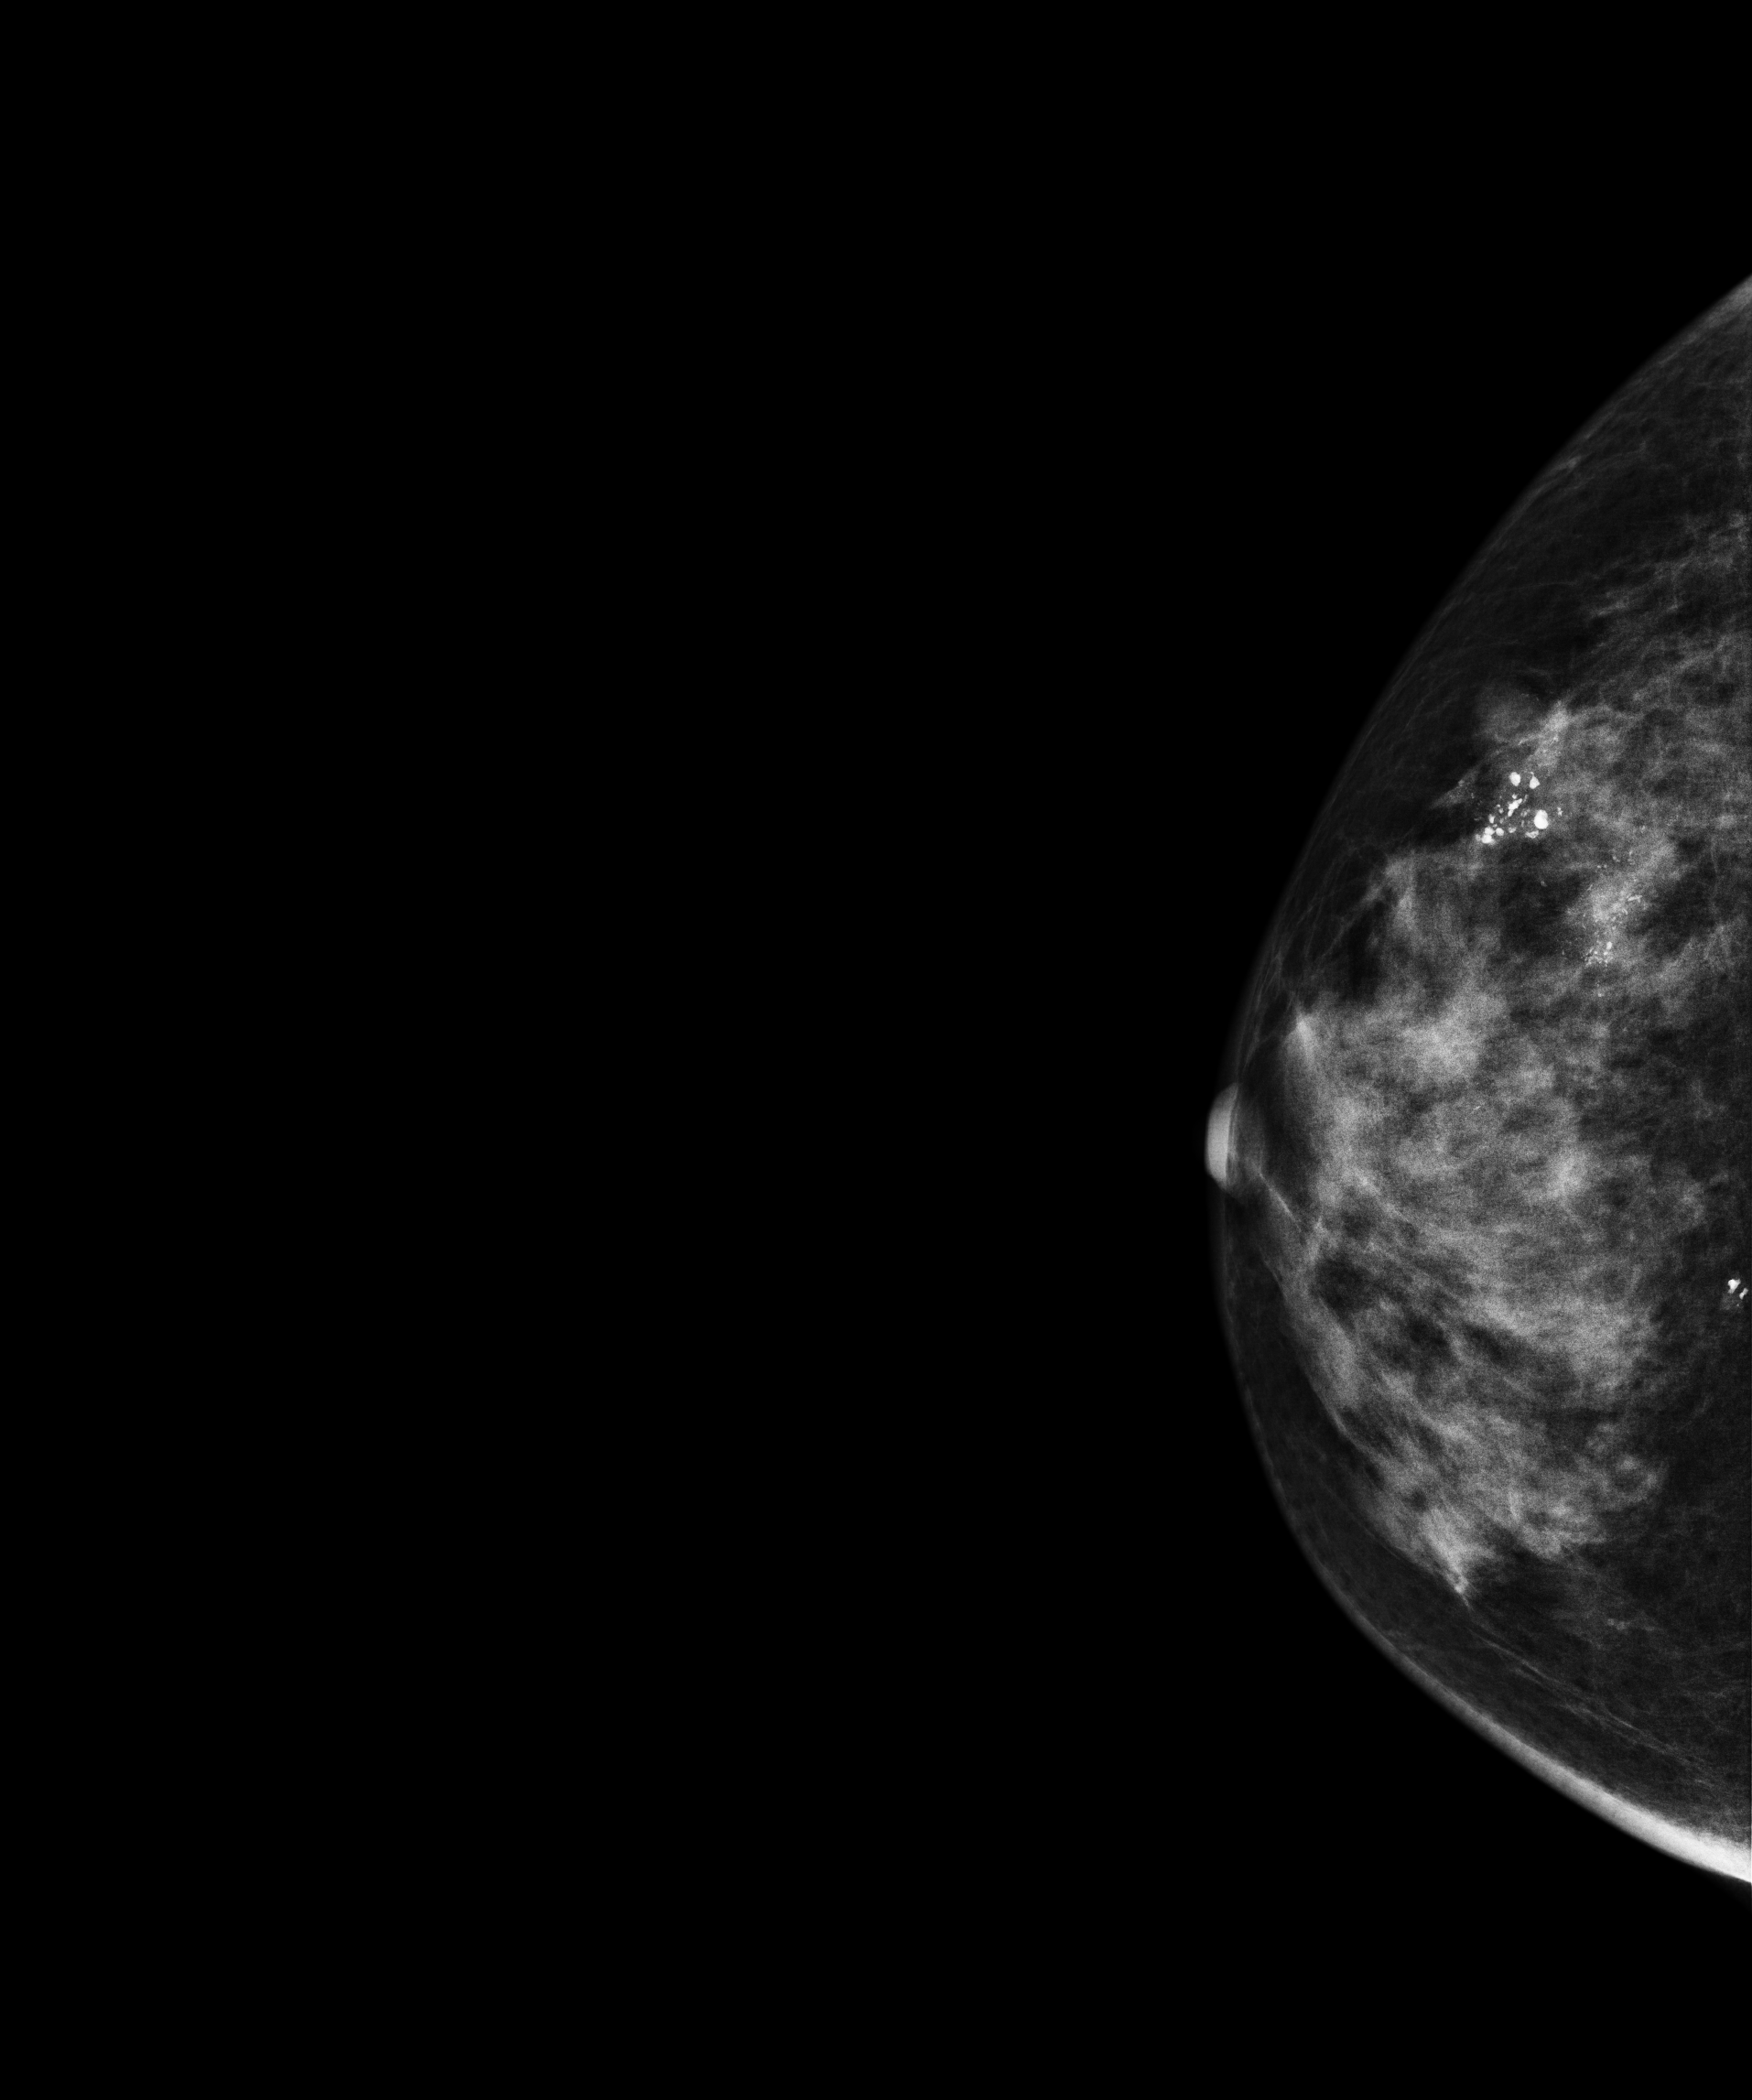
Mammogram — right CC. 59-year-old patient.
This breast has a mass and calcifications, biopsy-proven malignant. Molecular subtype: luminal B.